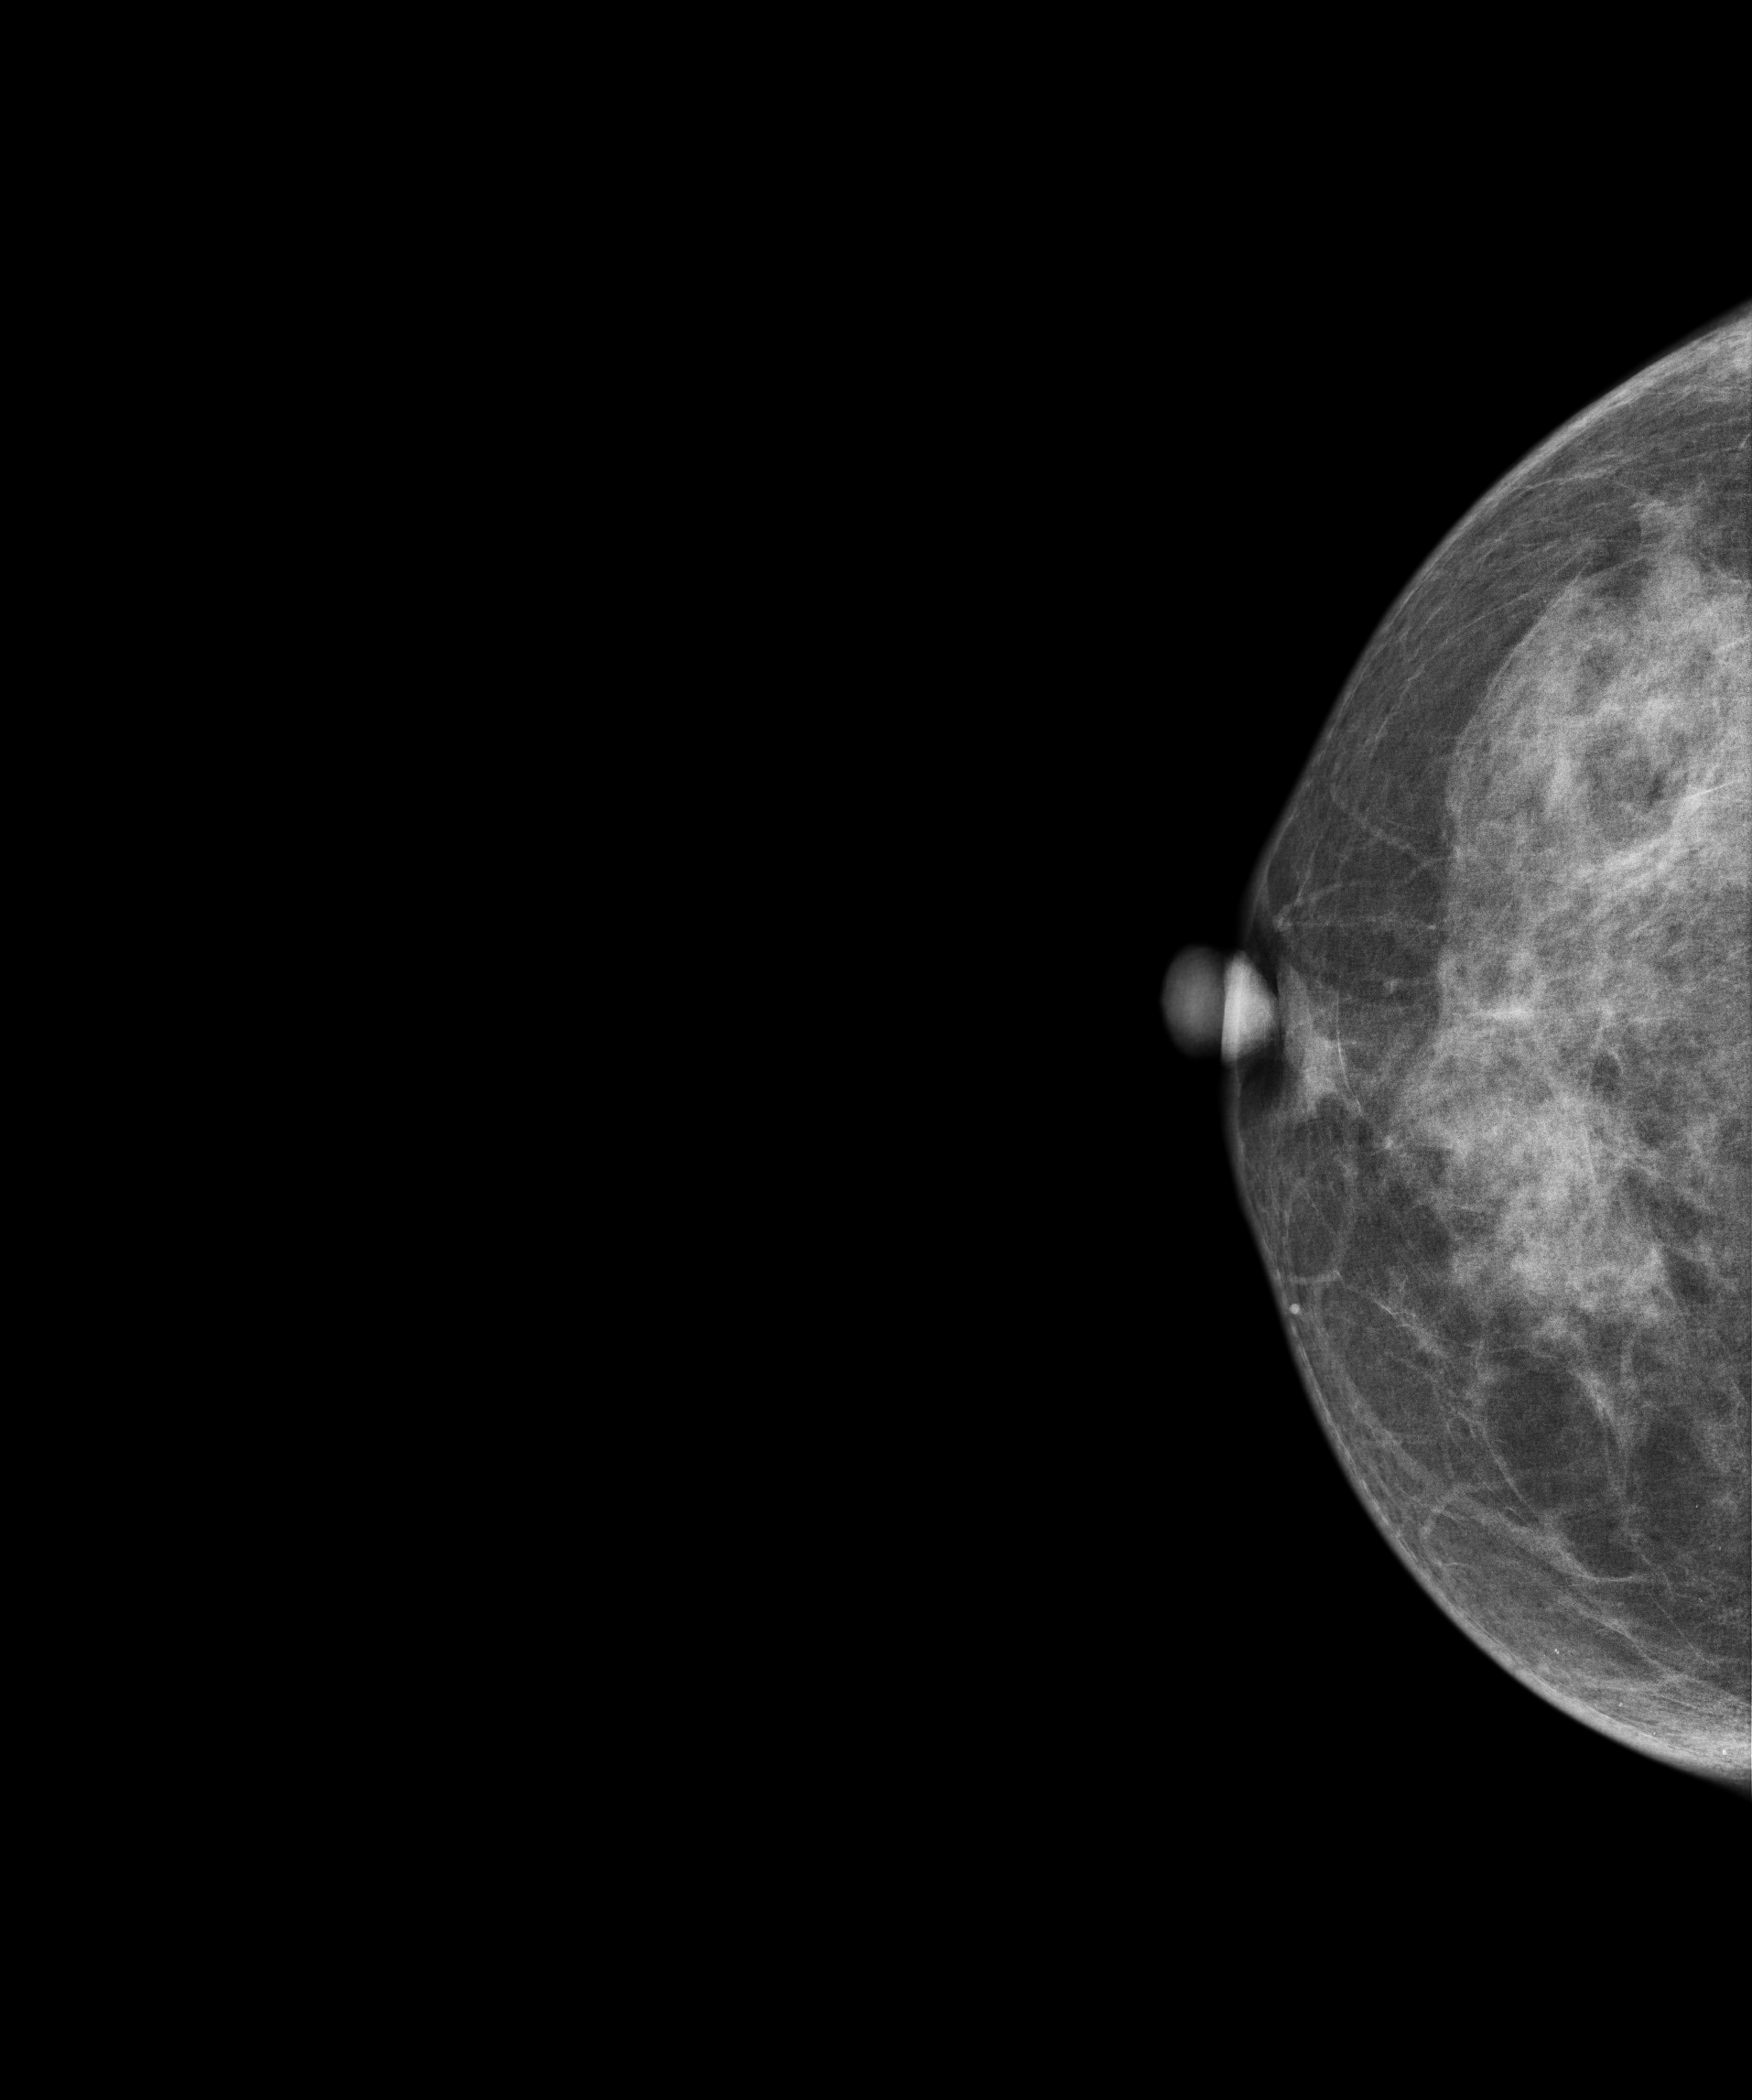
CC mammogram of the right breast. Patient age 51.
Contralateral breast — no documented abnormality on this side.